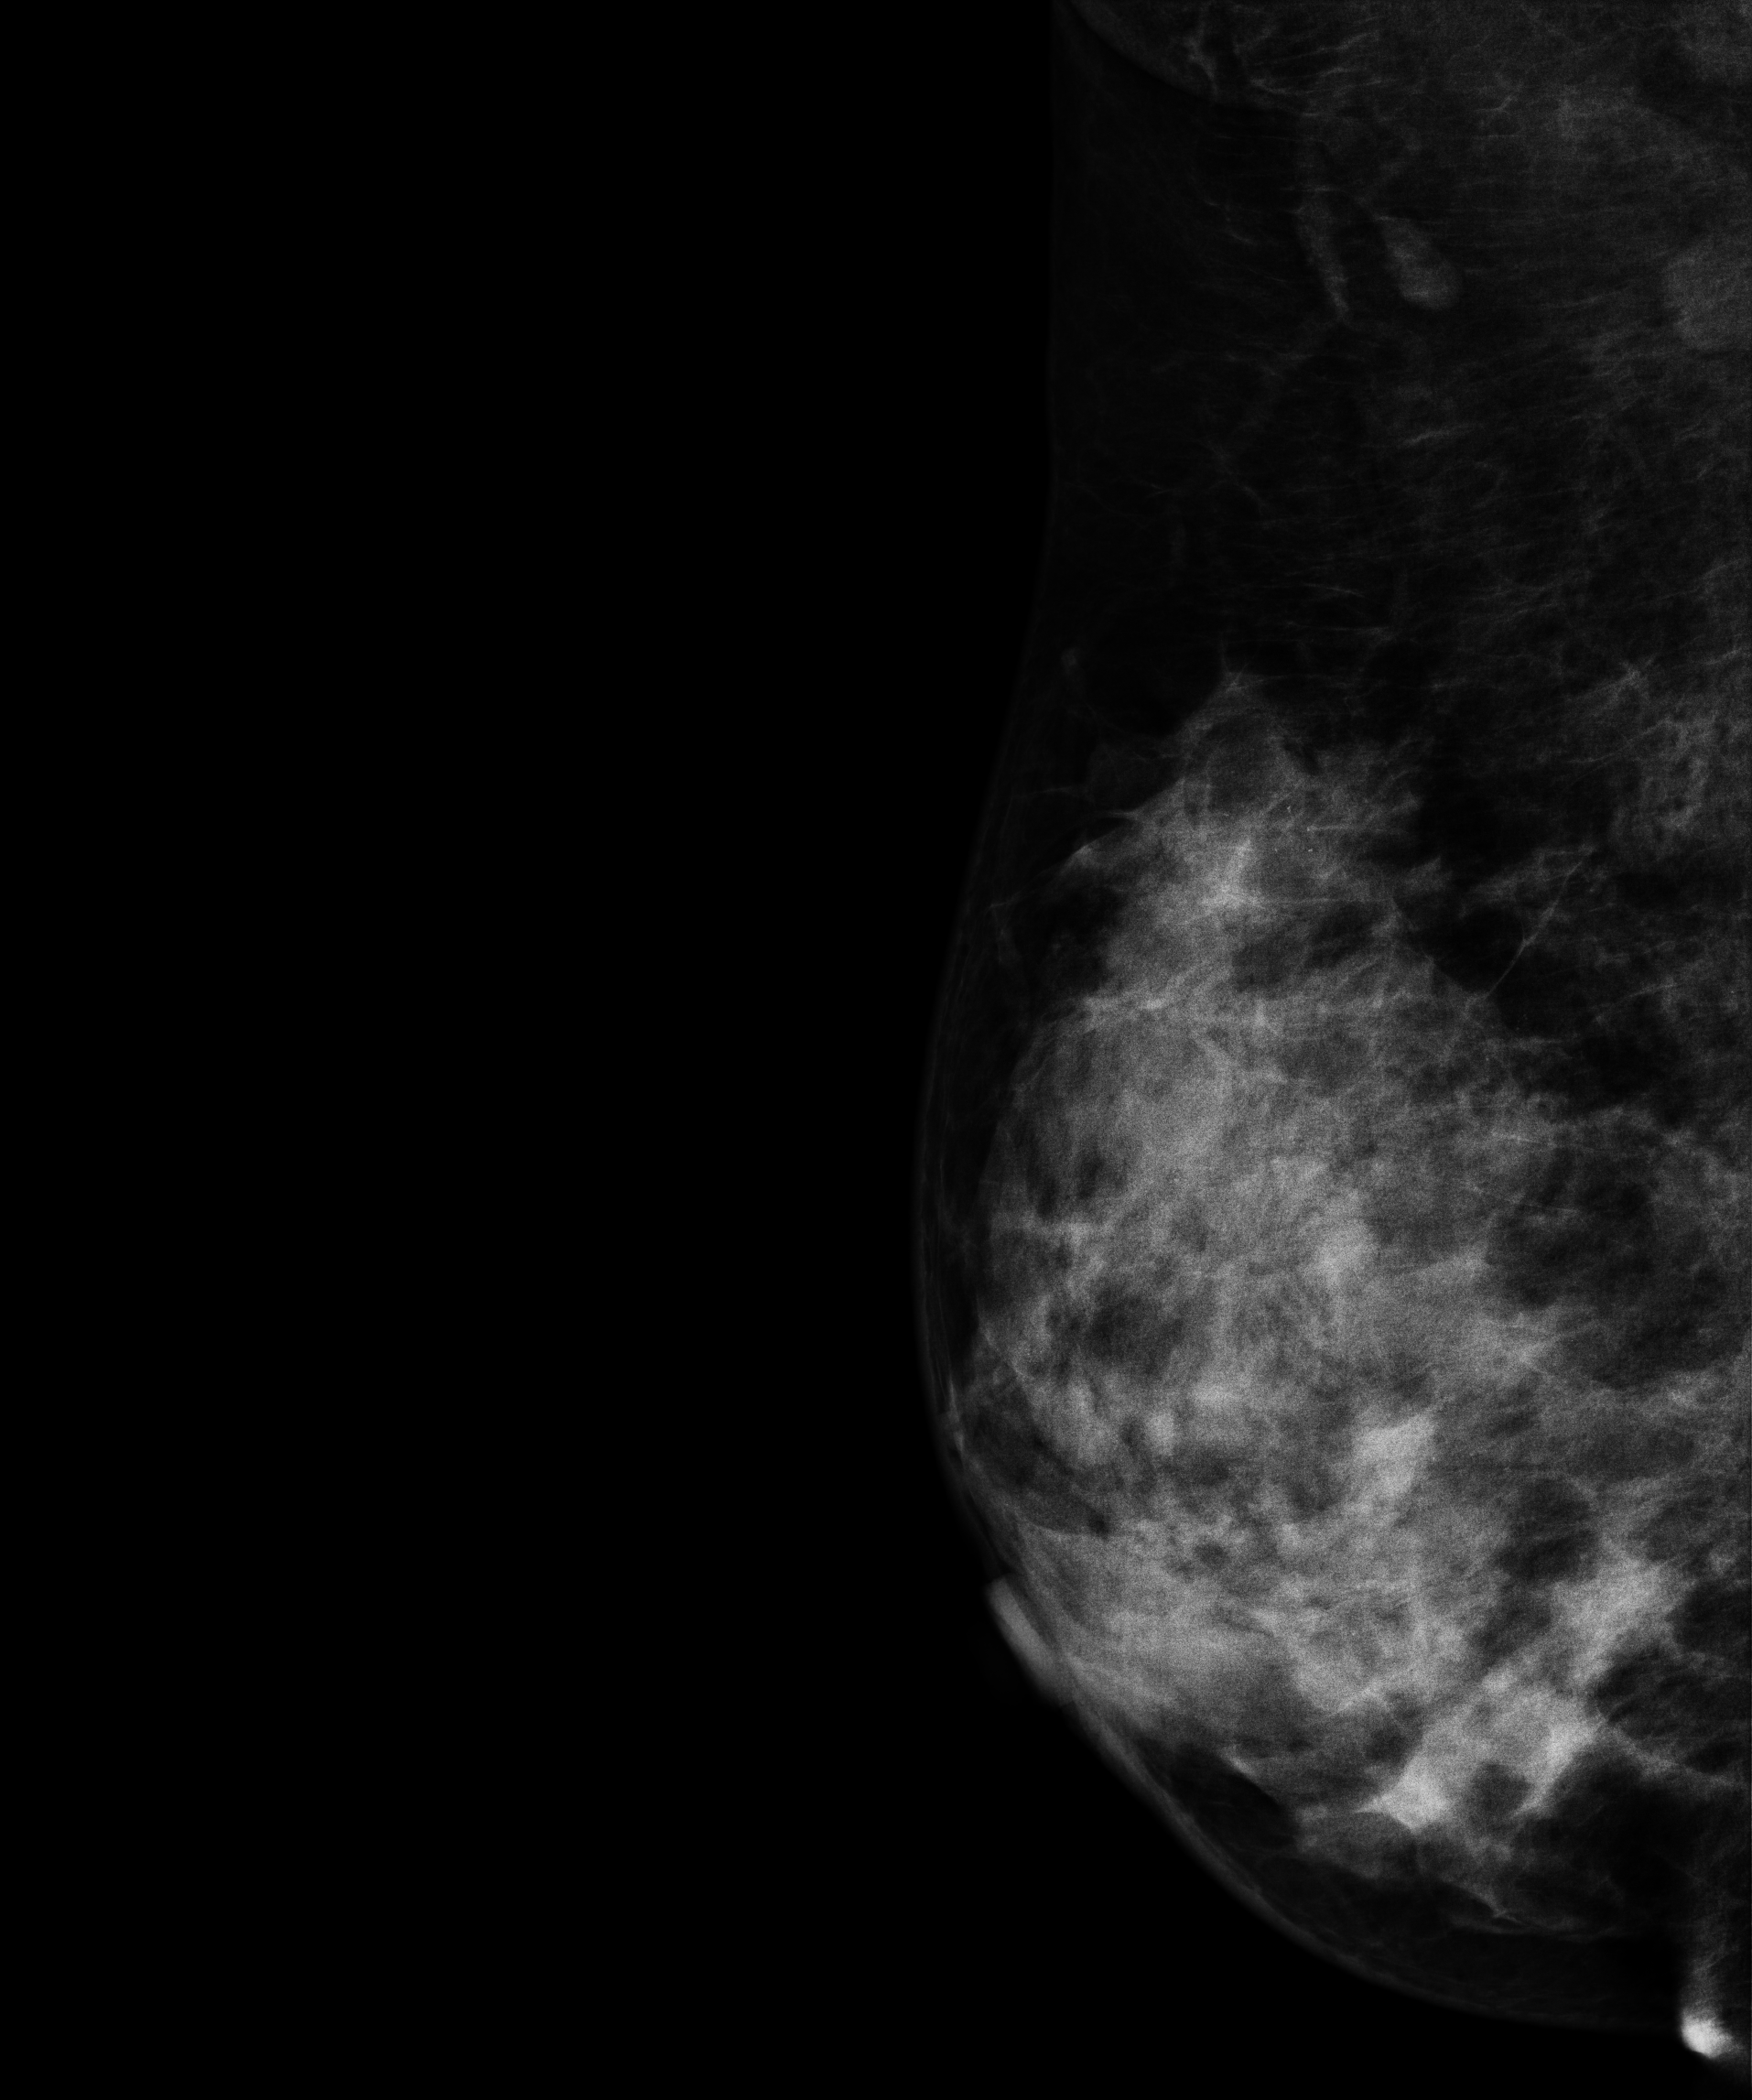
Digital mammography. Right breast, MLO projection. Patient age 54.
This breast has a mass and calcifications, biopsy-confirmed malignant. Molecular subtype: luminal B.